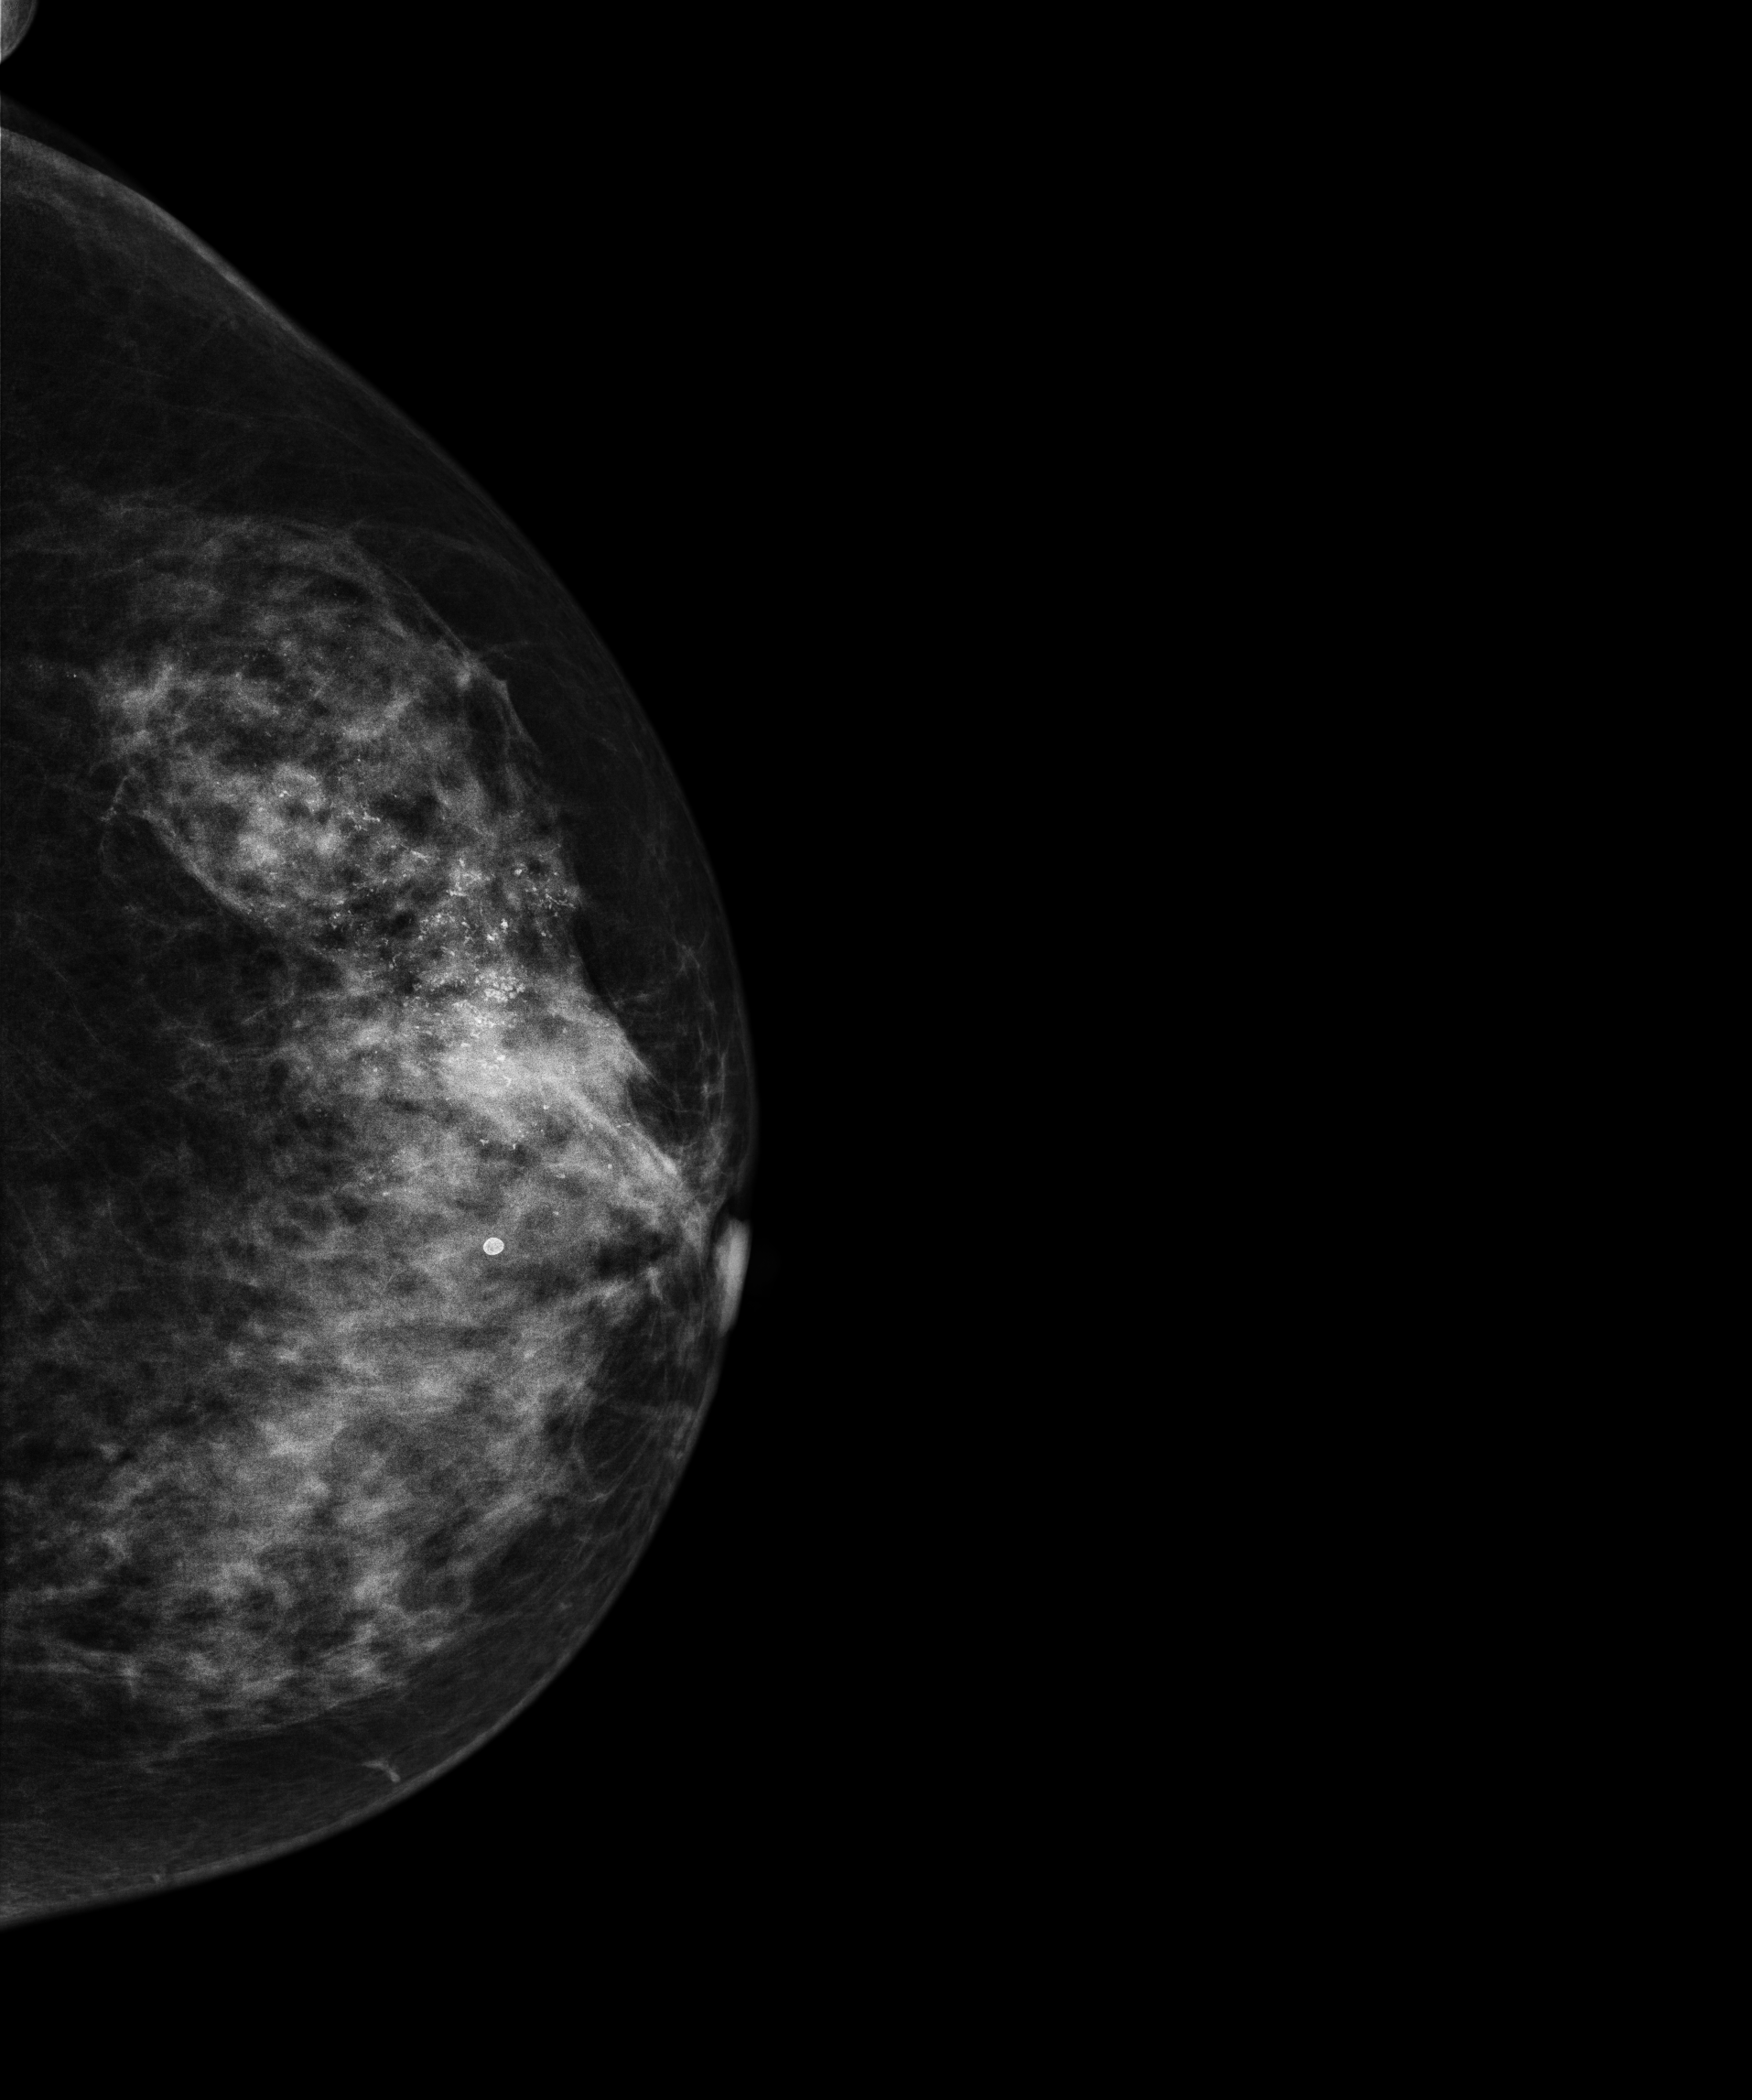
CC mammogram of the left breast. 61 y/o patient.
This breast has calcifications, biopsy-confirmed malignant. Molecular subtype: HER2-enriched.